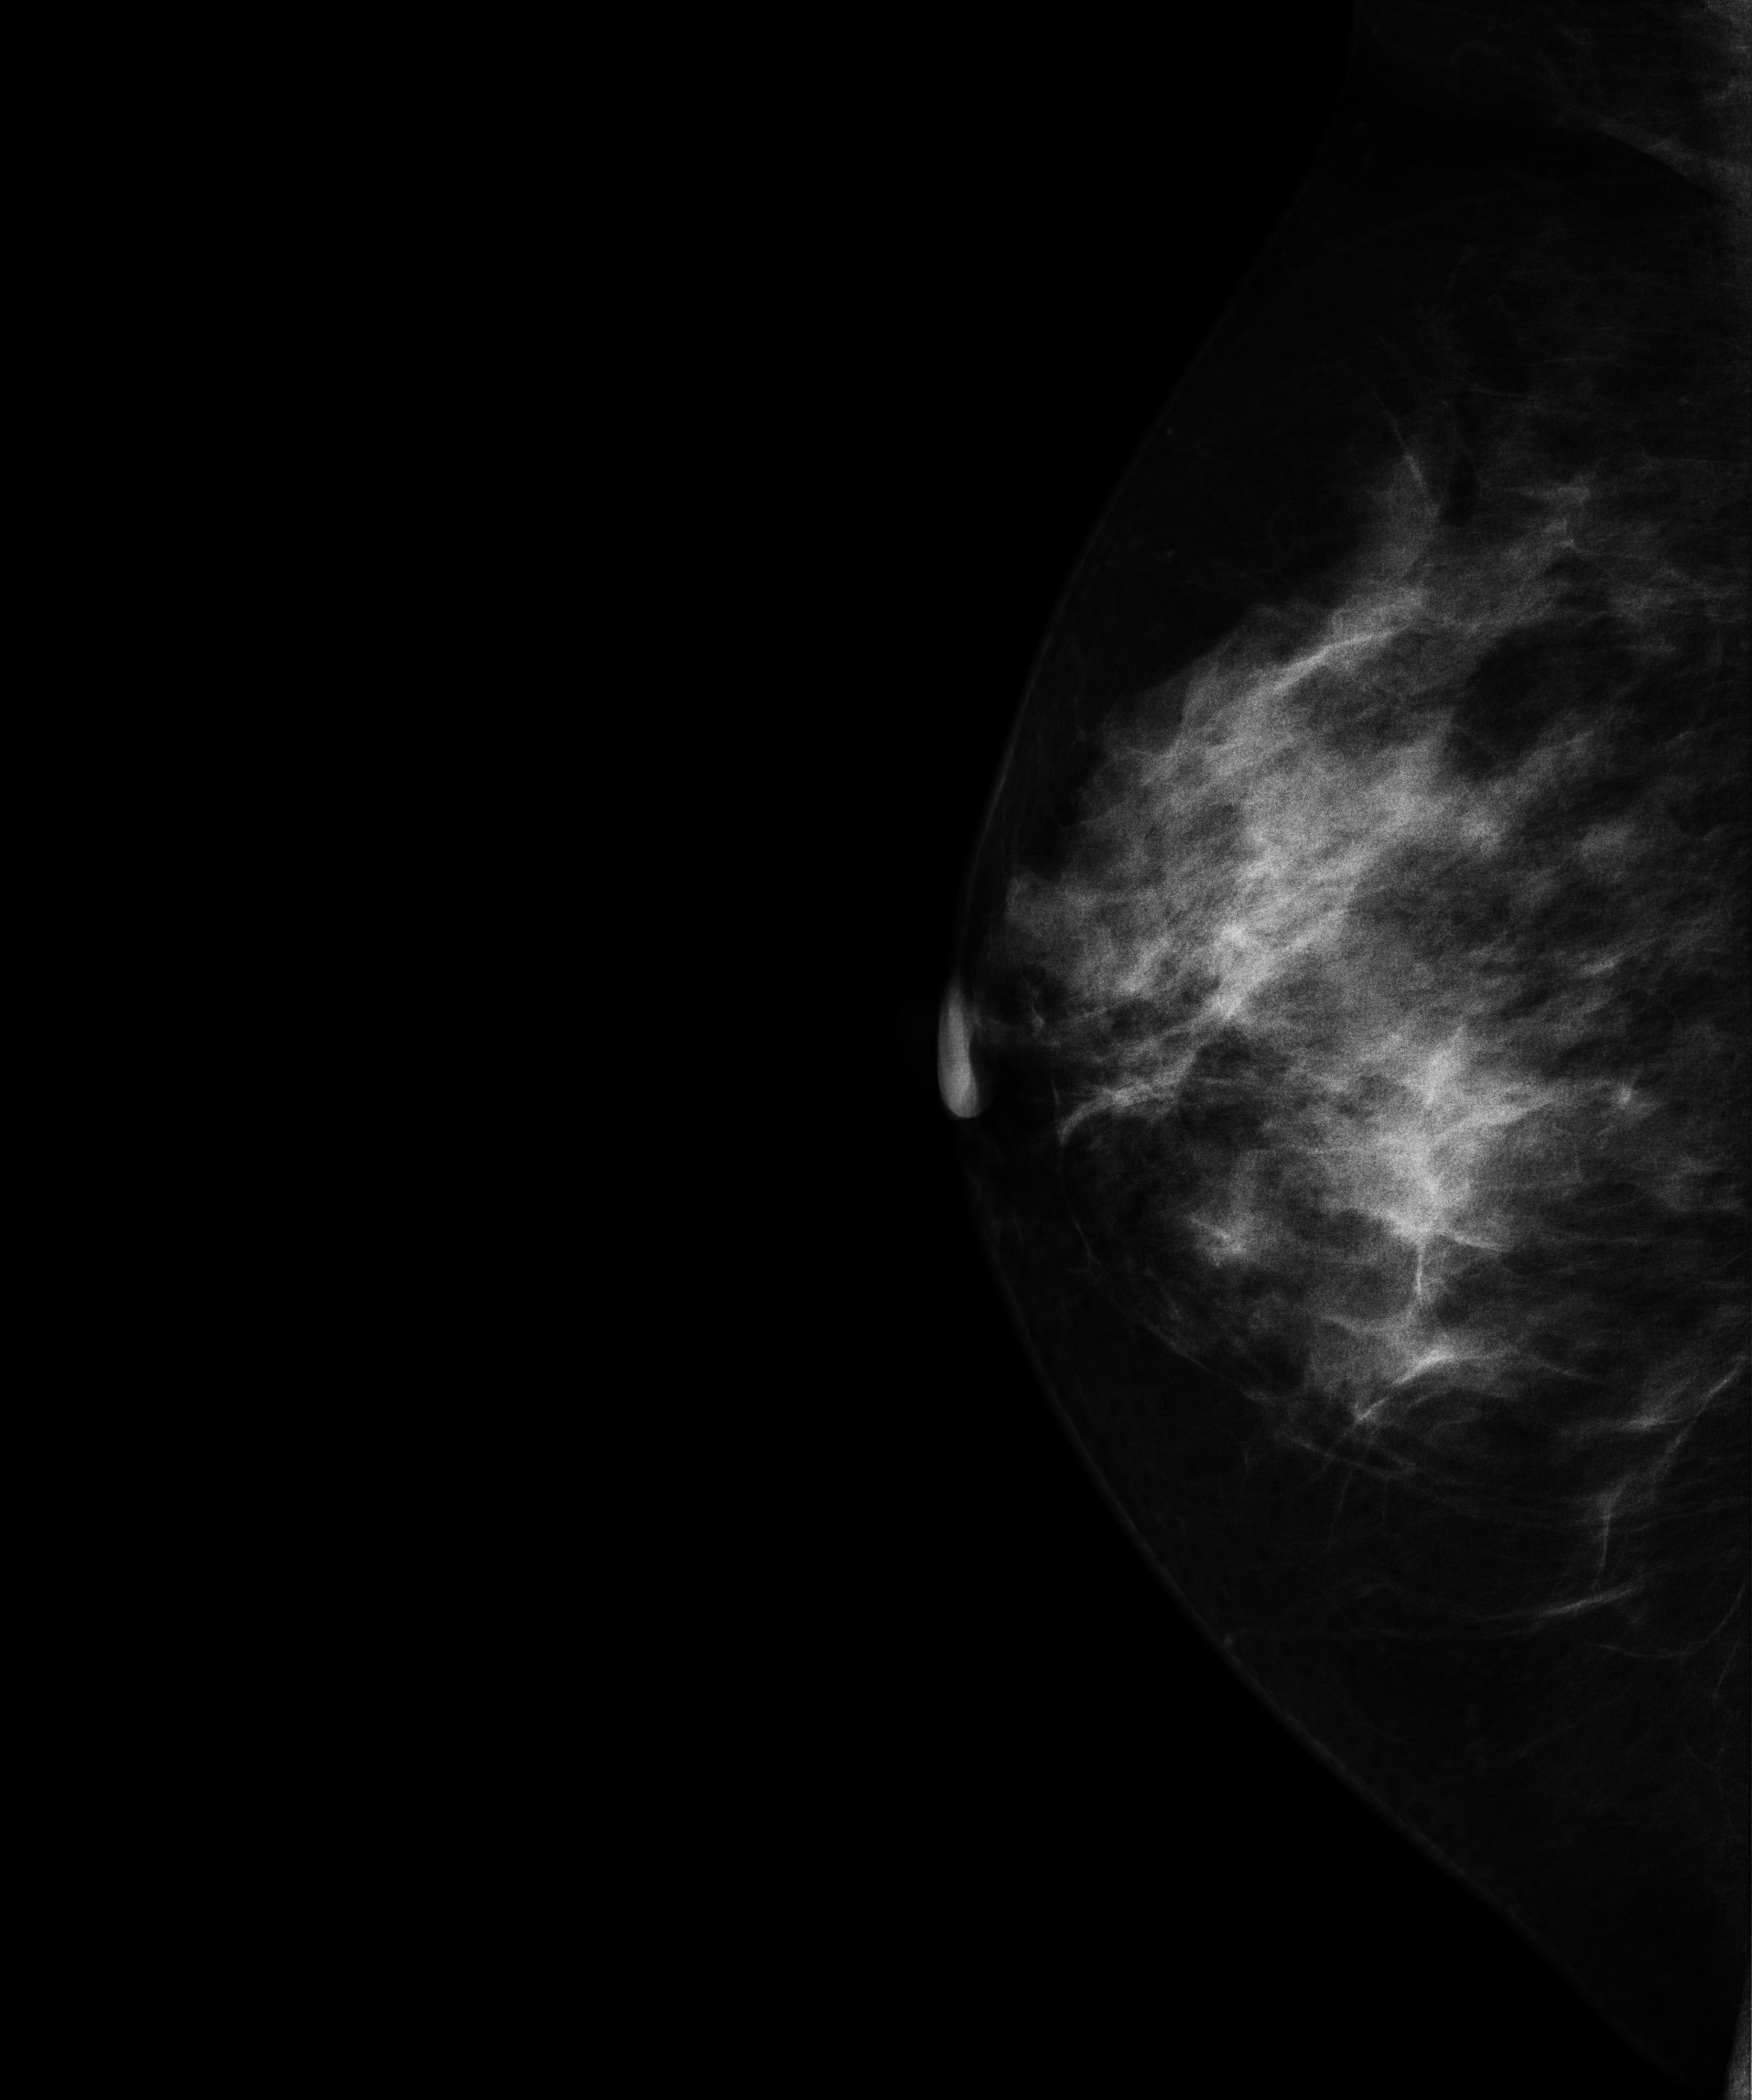
Mammogram — right medio-lateral oblique. 51-year-old patient.
Contralateral breast — no documented abnormality on this side.